Right-breast mammogram, cranio-caudal. 31-year-old patient.
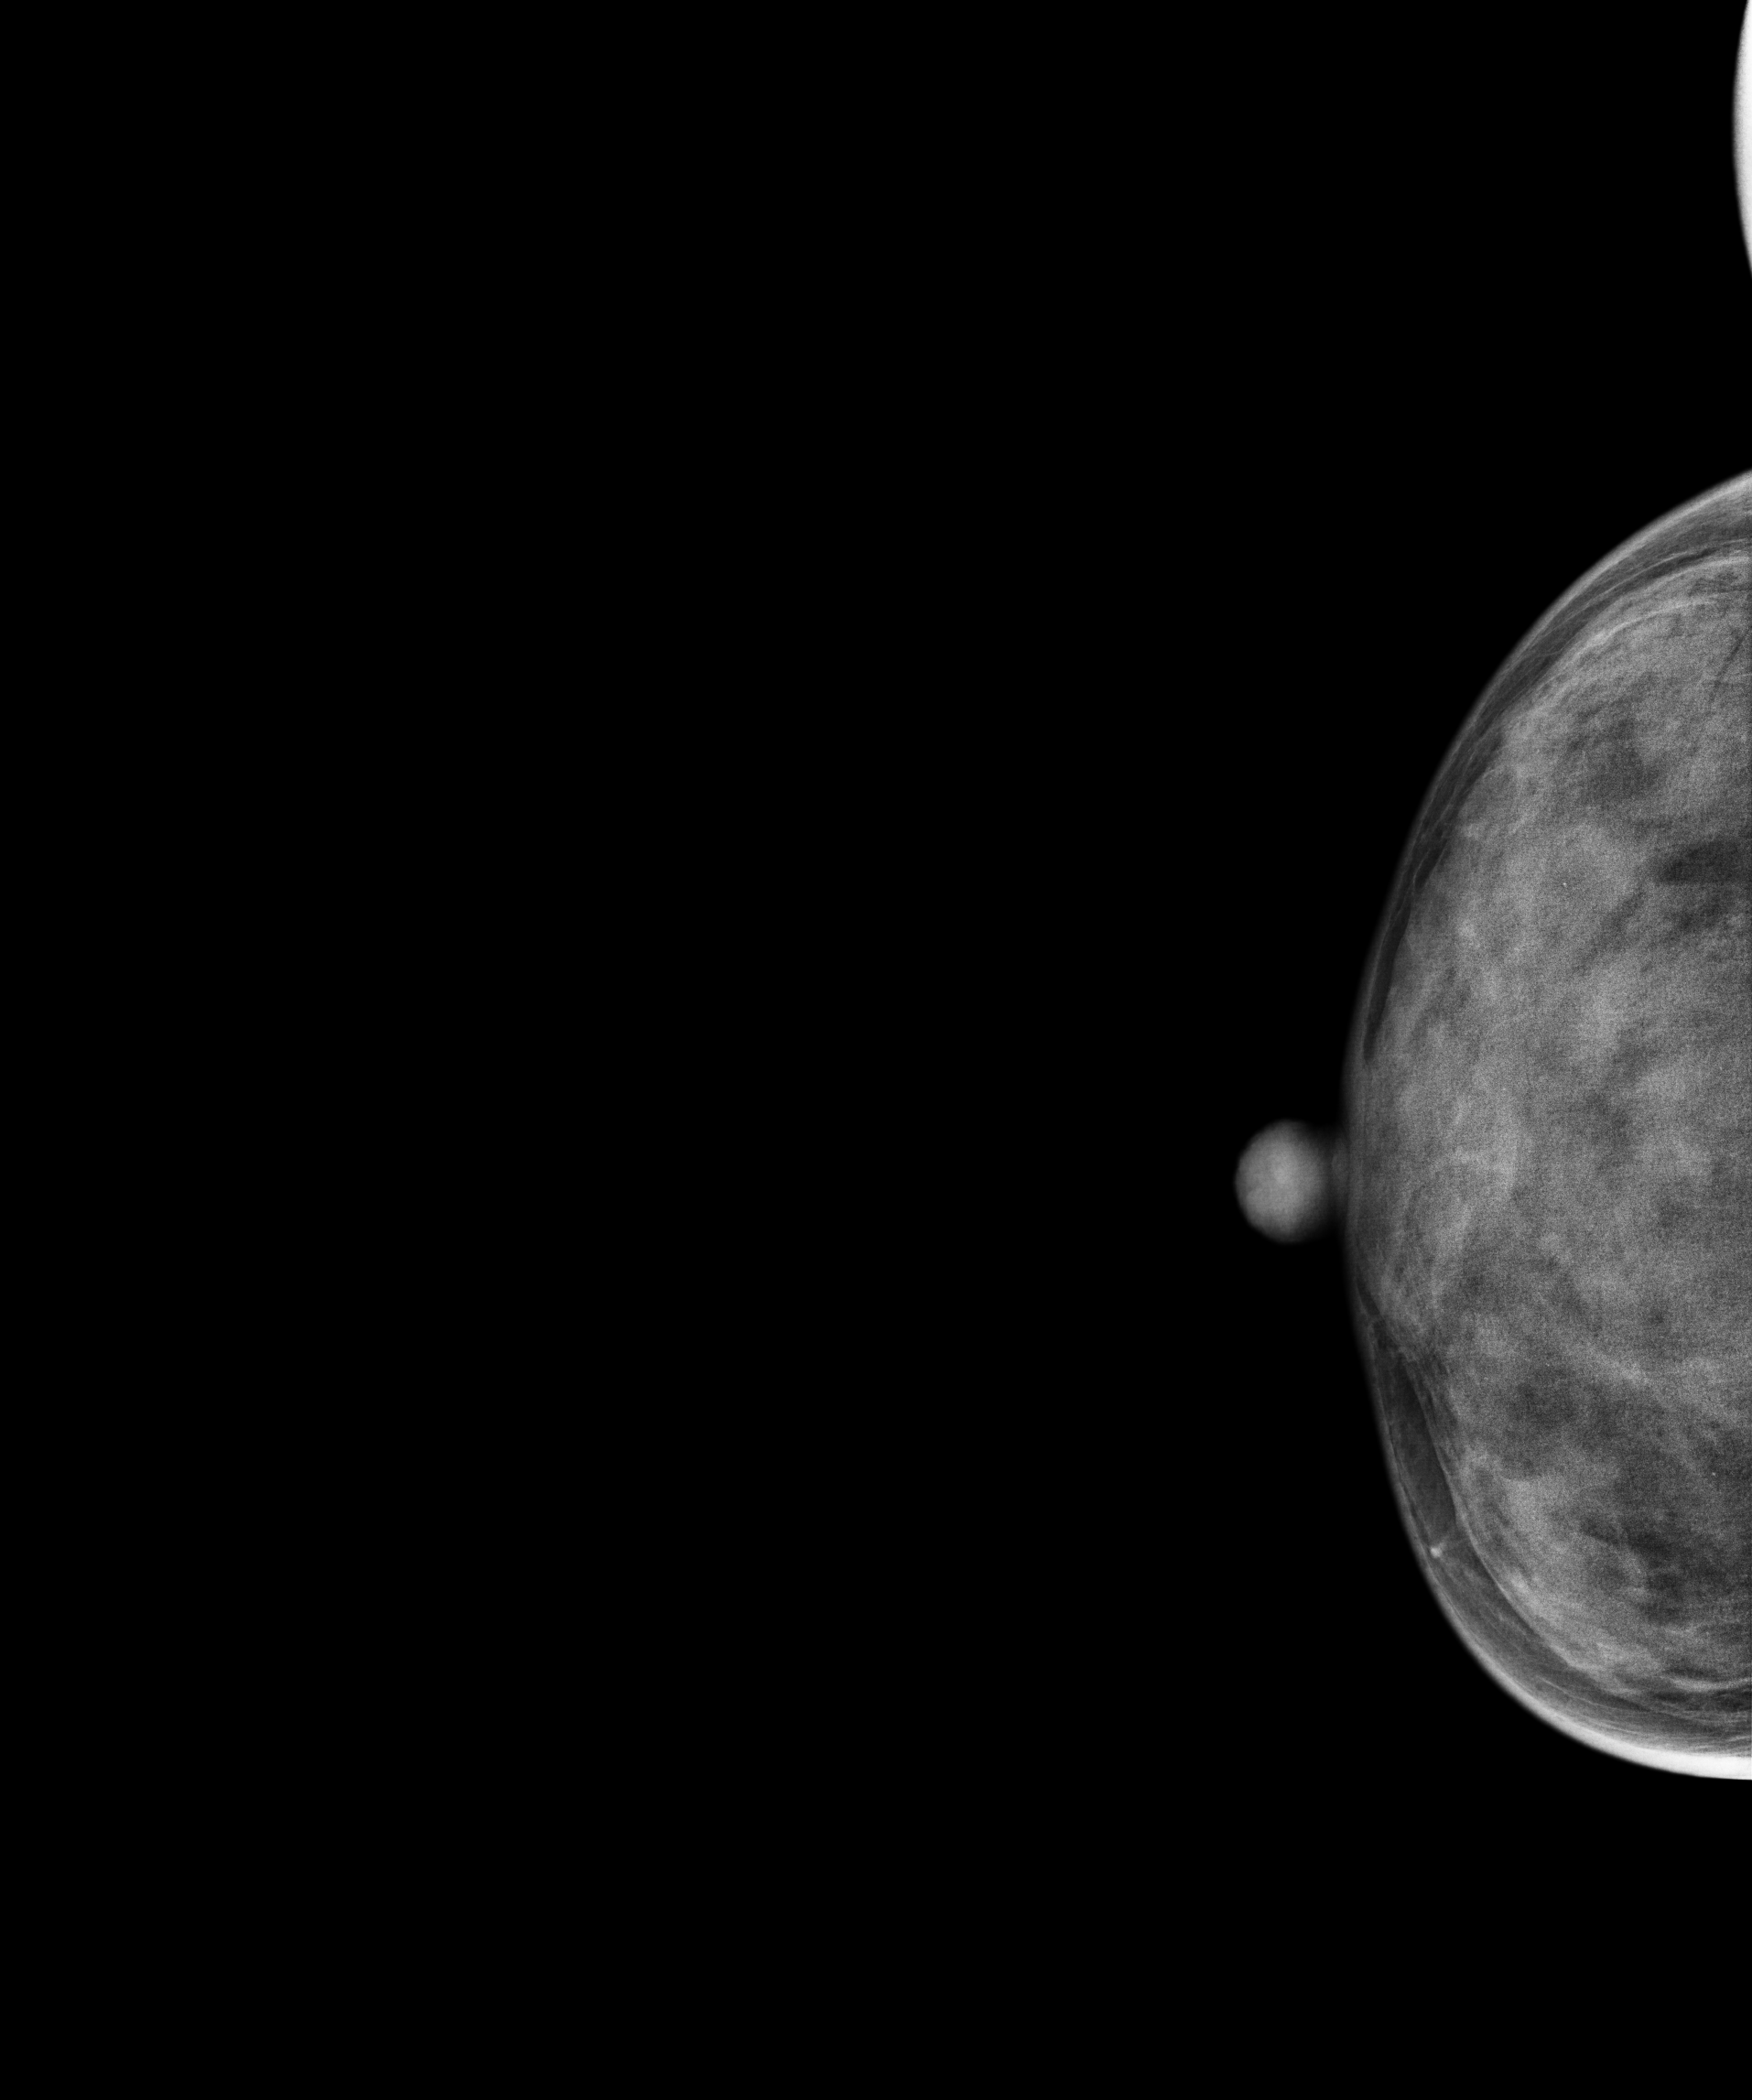
Contralateral breast — no documented abnormality on this side.